Left-breast mammogram, CC. 50 y/o patient.
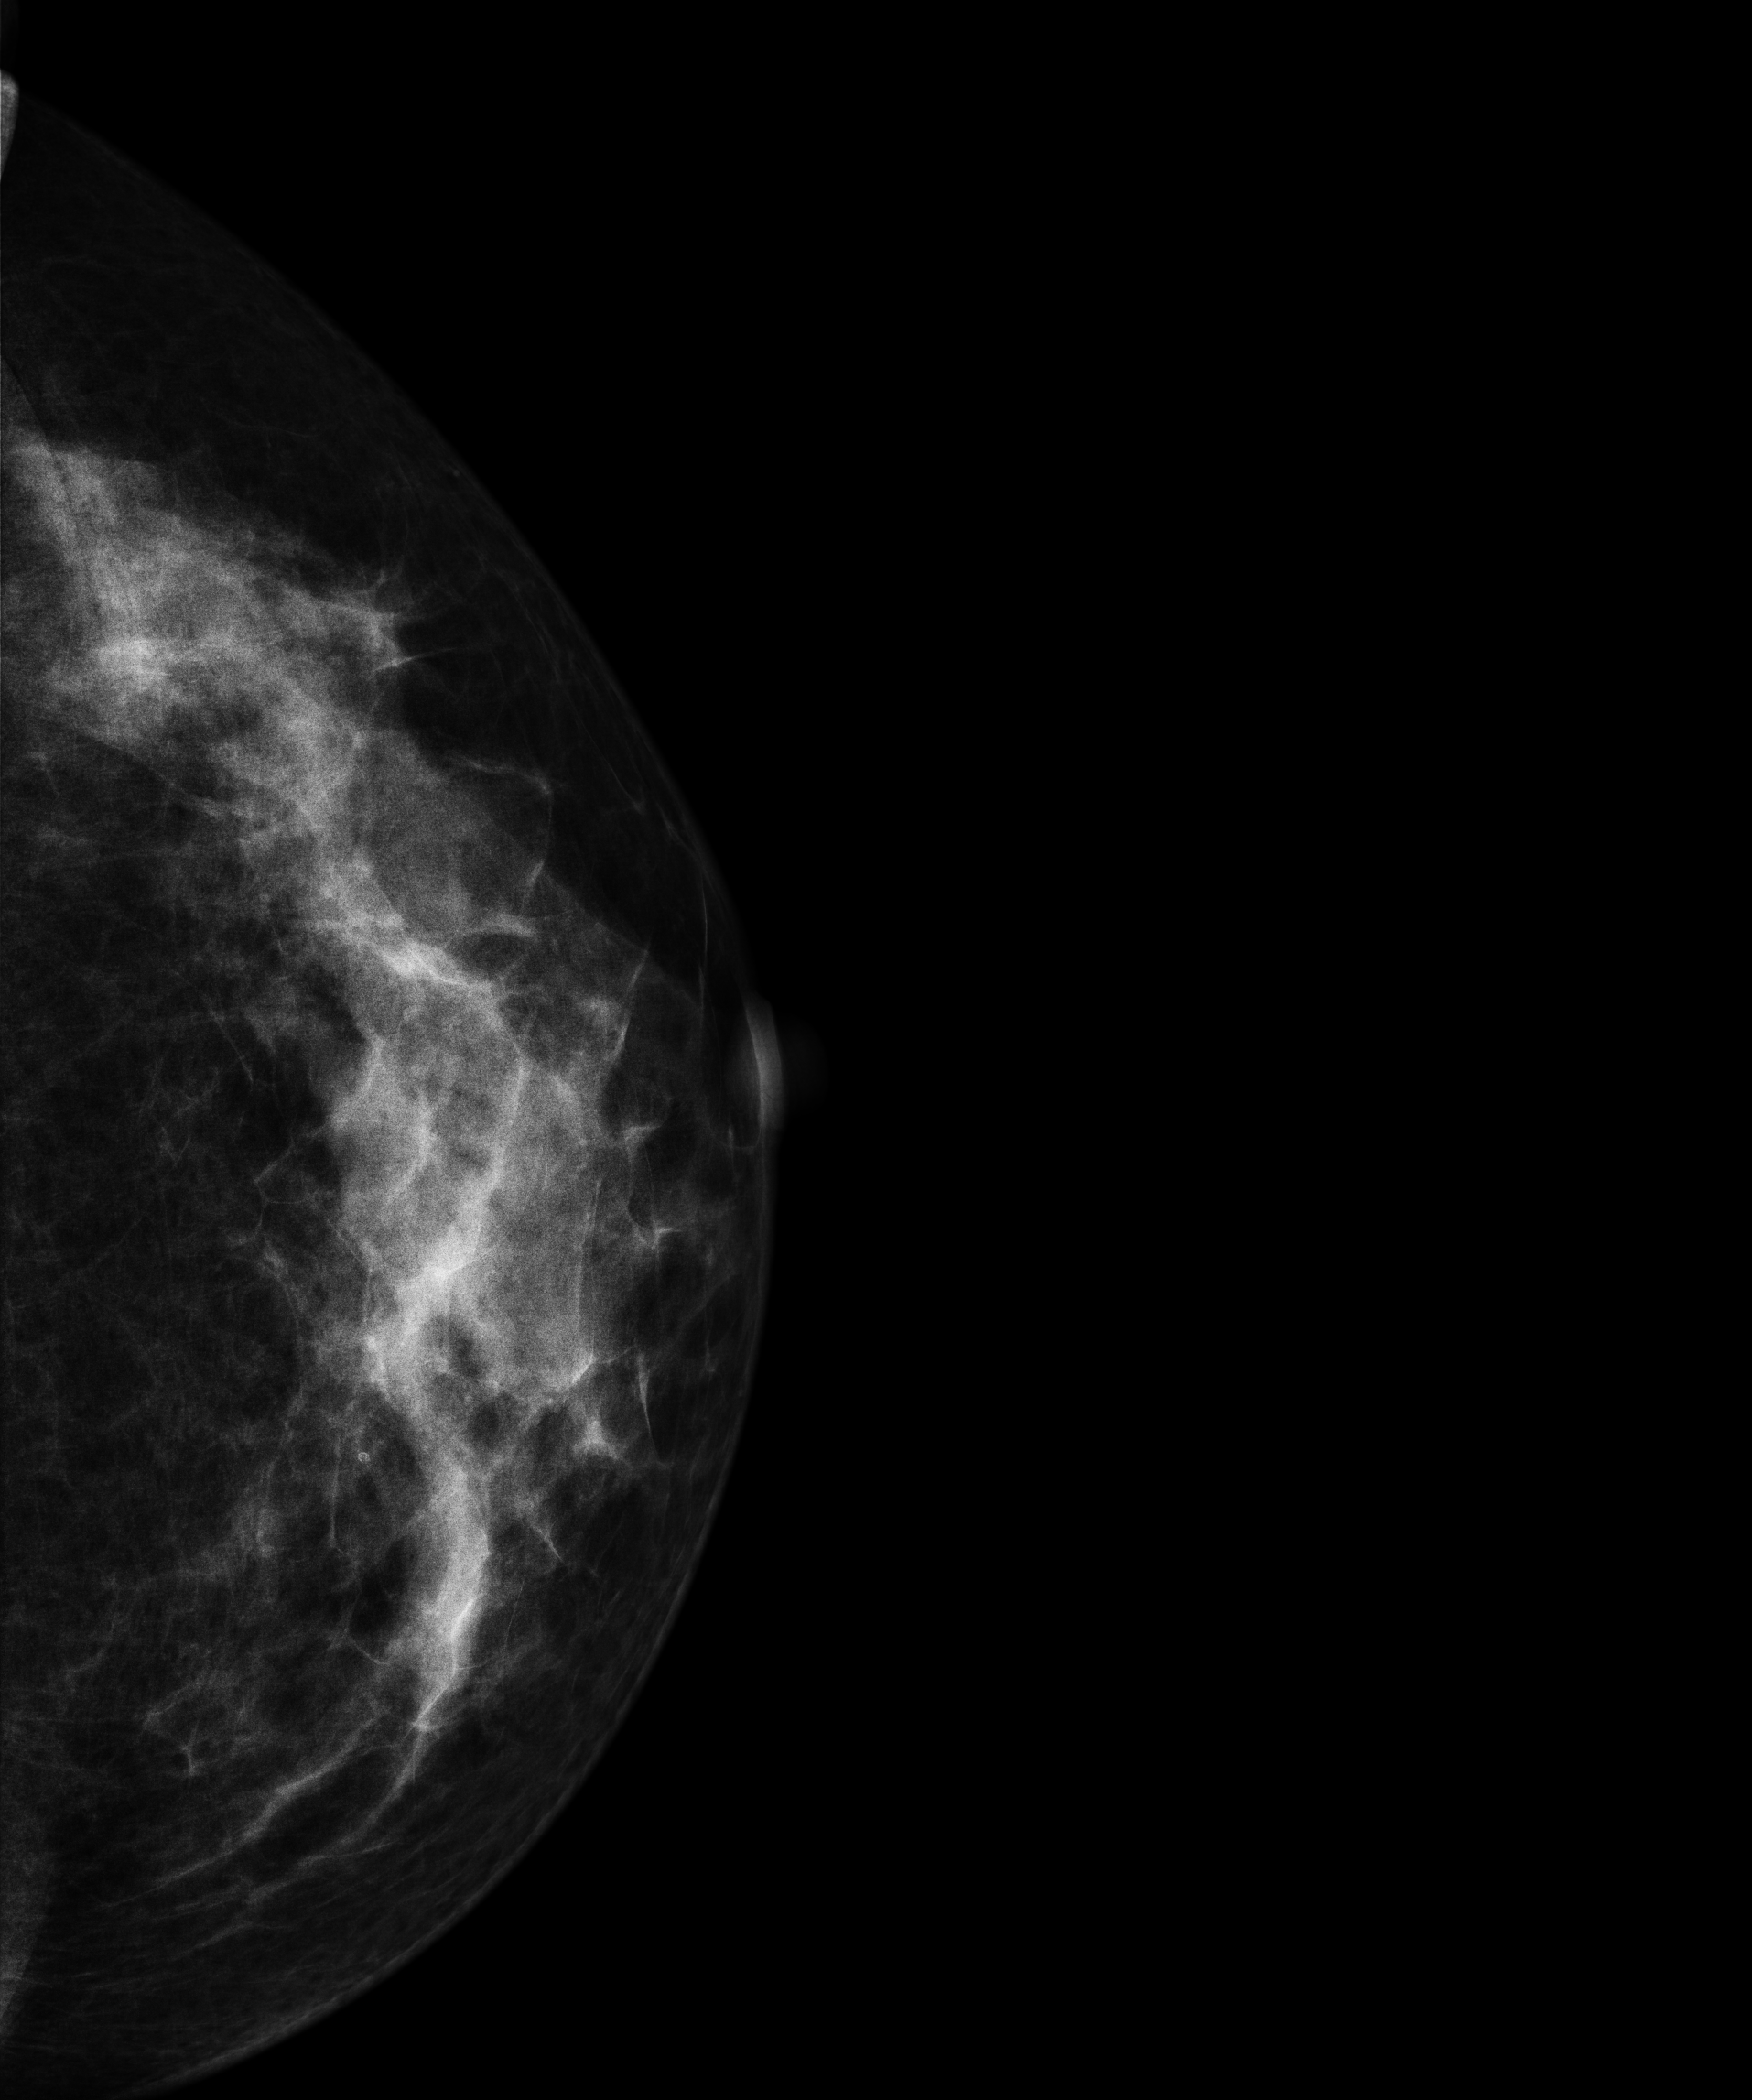
Contralateral breast — no documented abnormality on this side.